Mammogram, left breast, MLO view. Patient age 27.
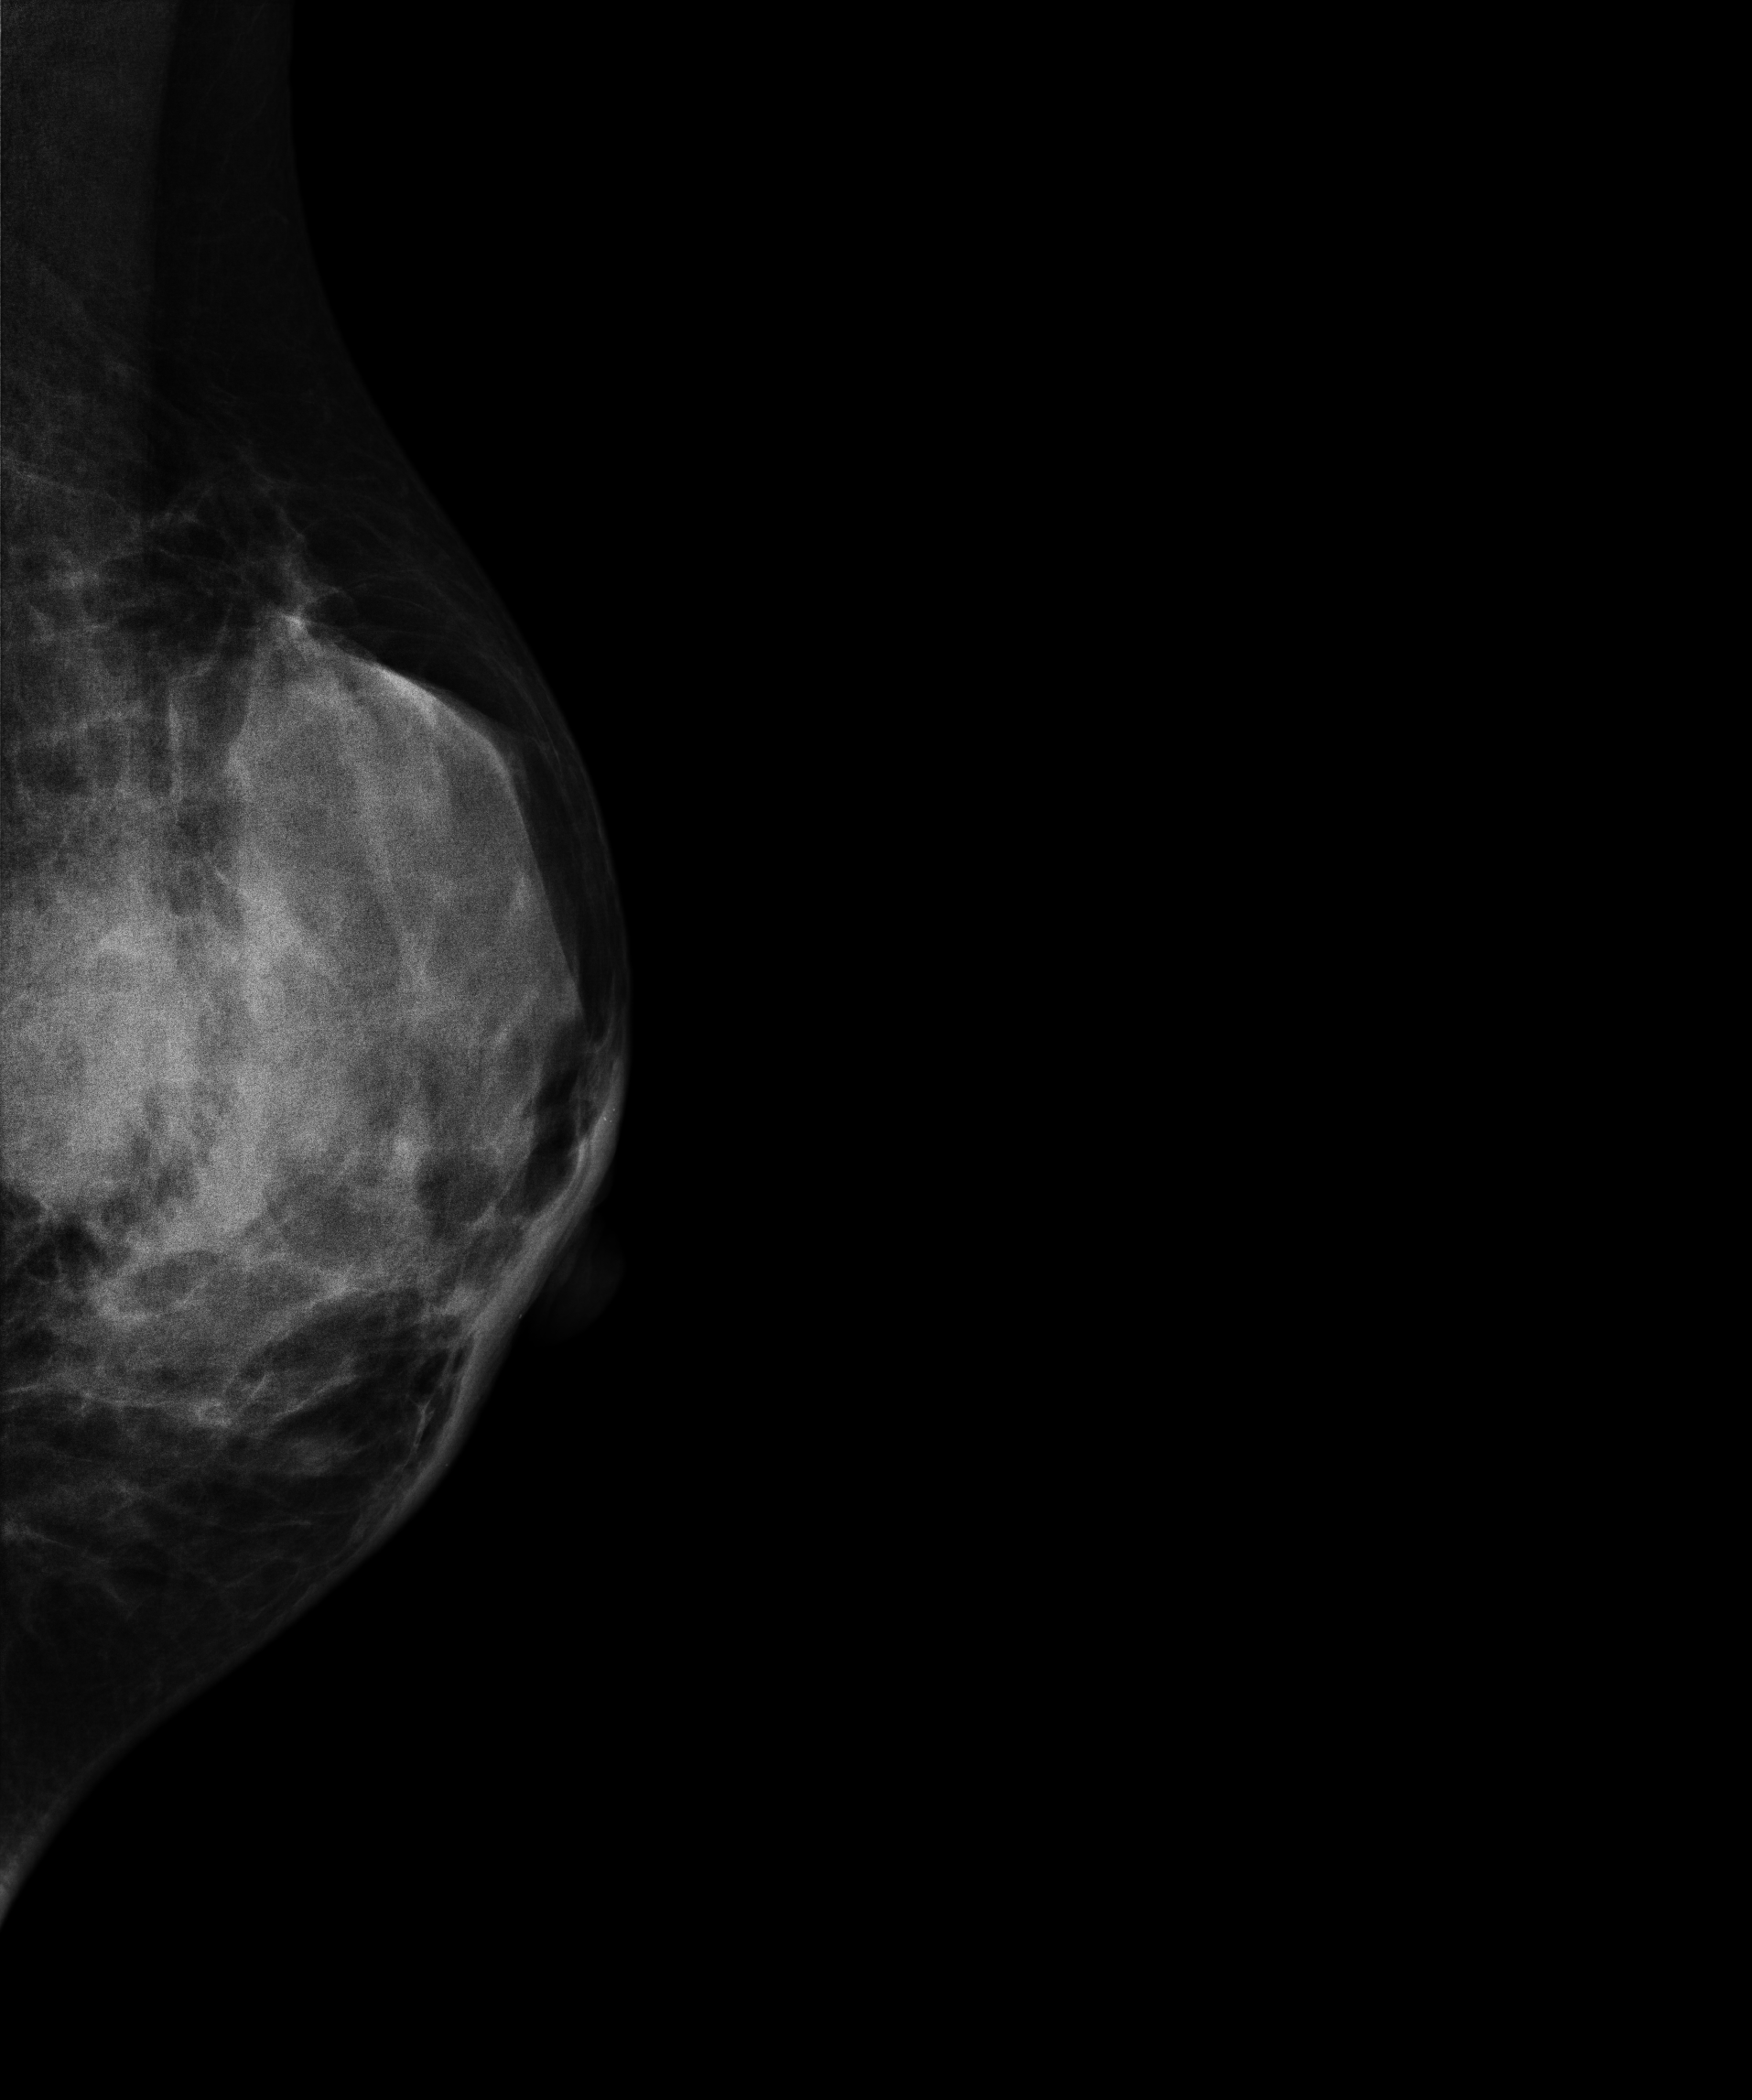
This breast has a mass, biopsy-confirmed malignant.